CC mammogram of the left breast. Patient age 65.
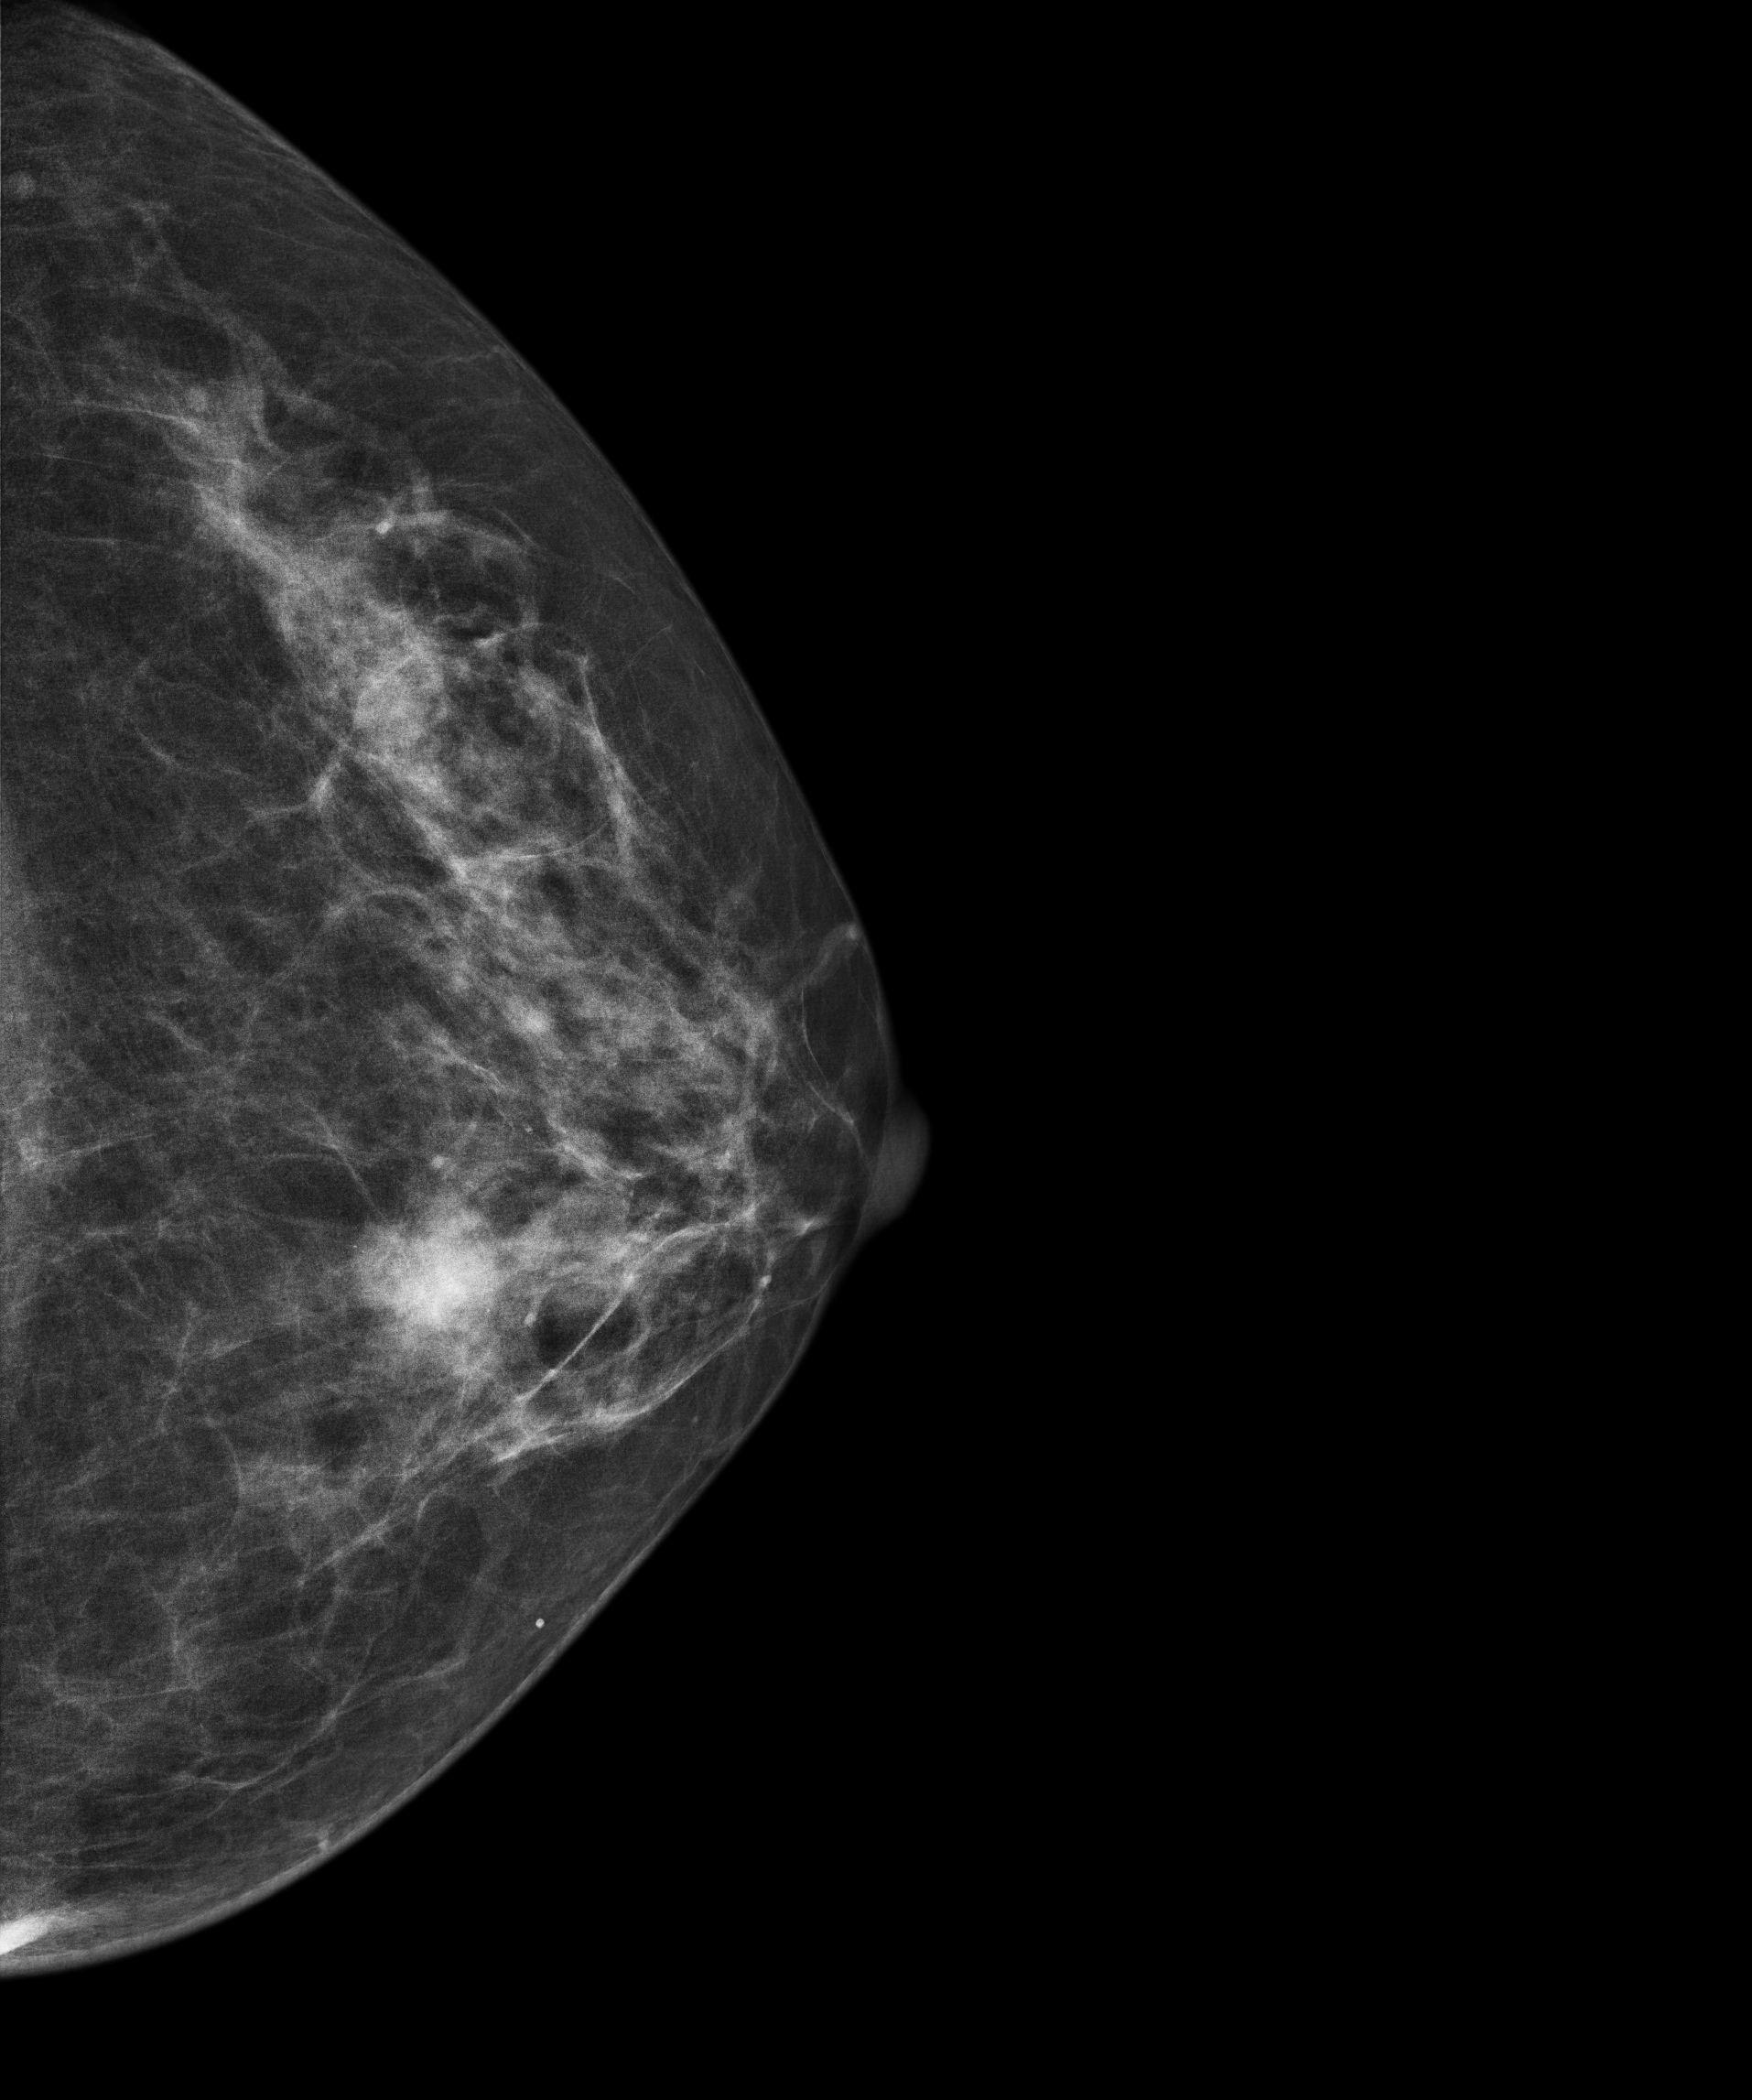
This breast has a mass, histologically confirmed malignant.